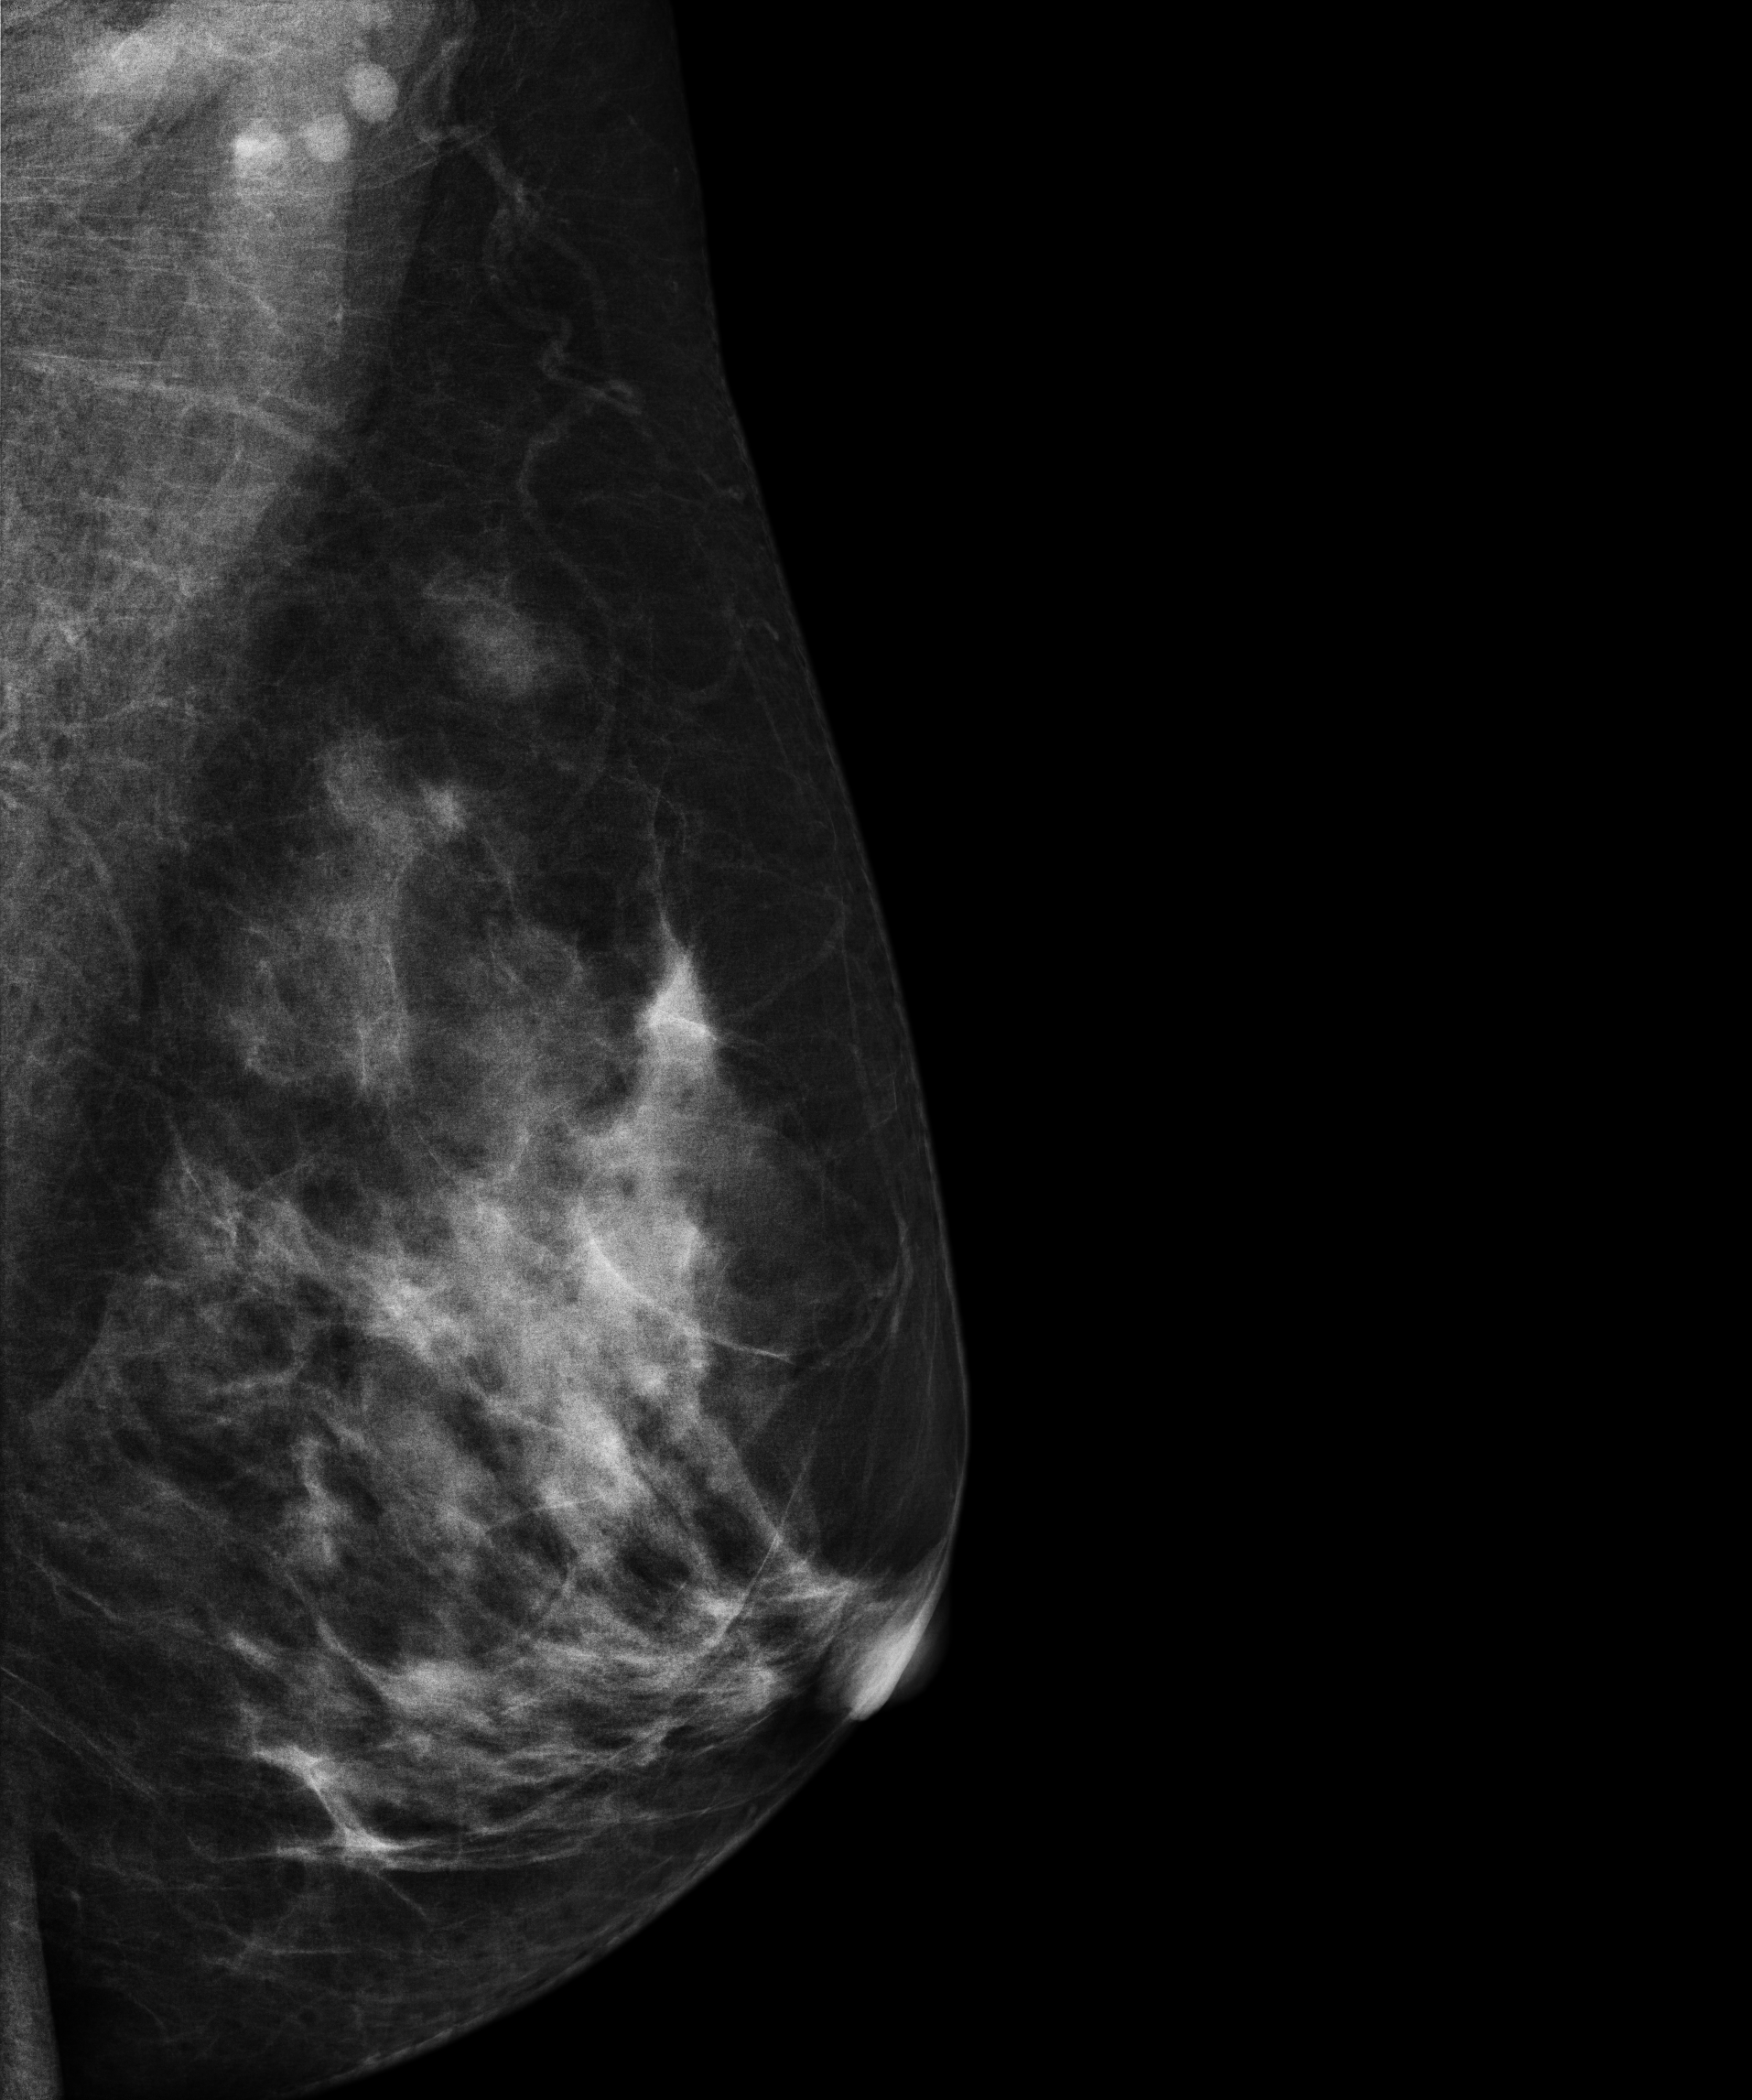
Left-breast mammogram, medio-lateral oblique. Patient age 49.
Contralateral breast — no documented abnormality on this side.